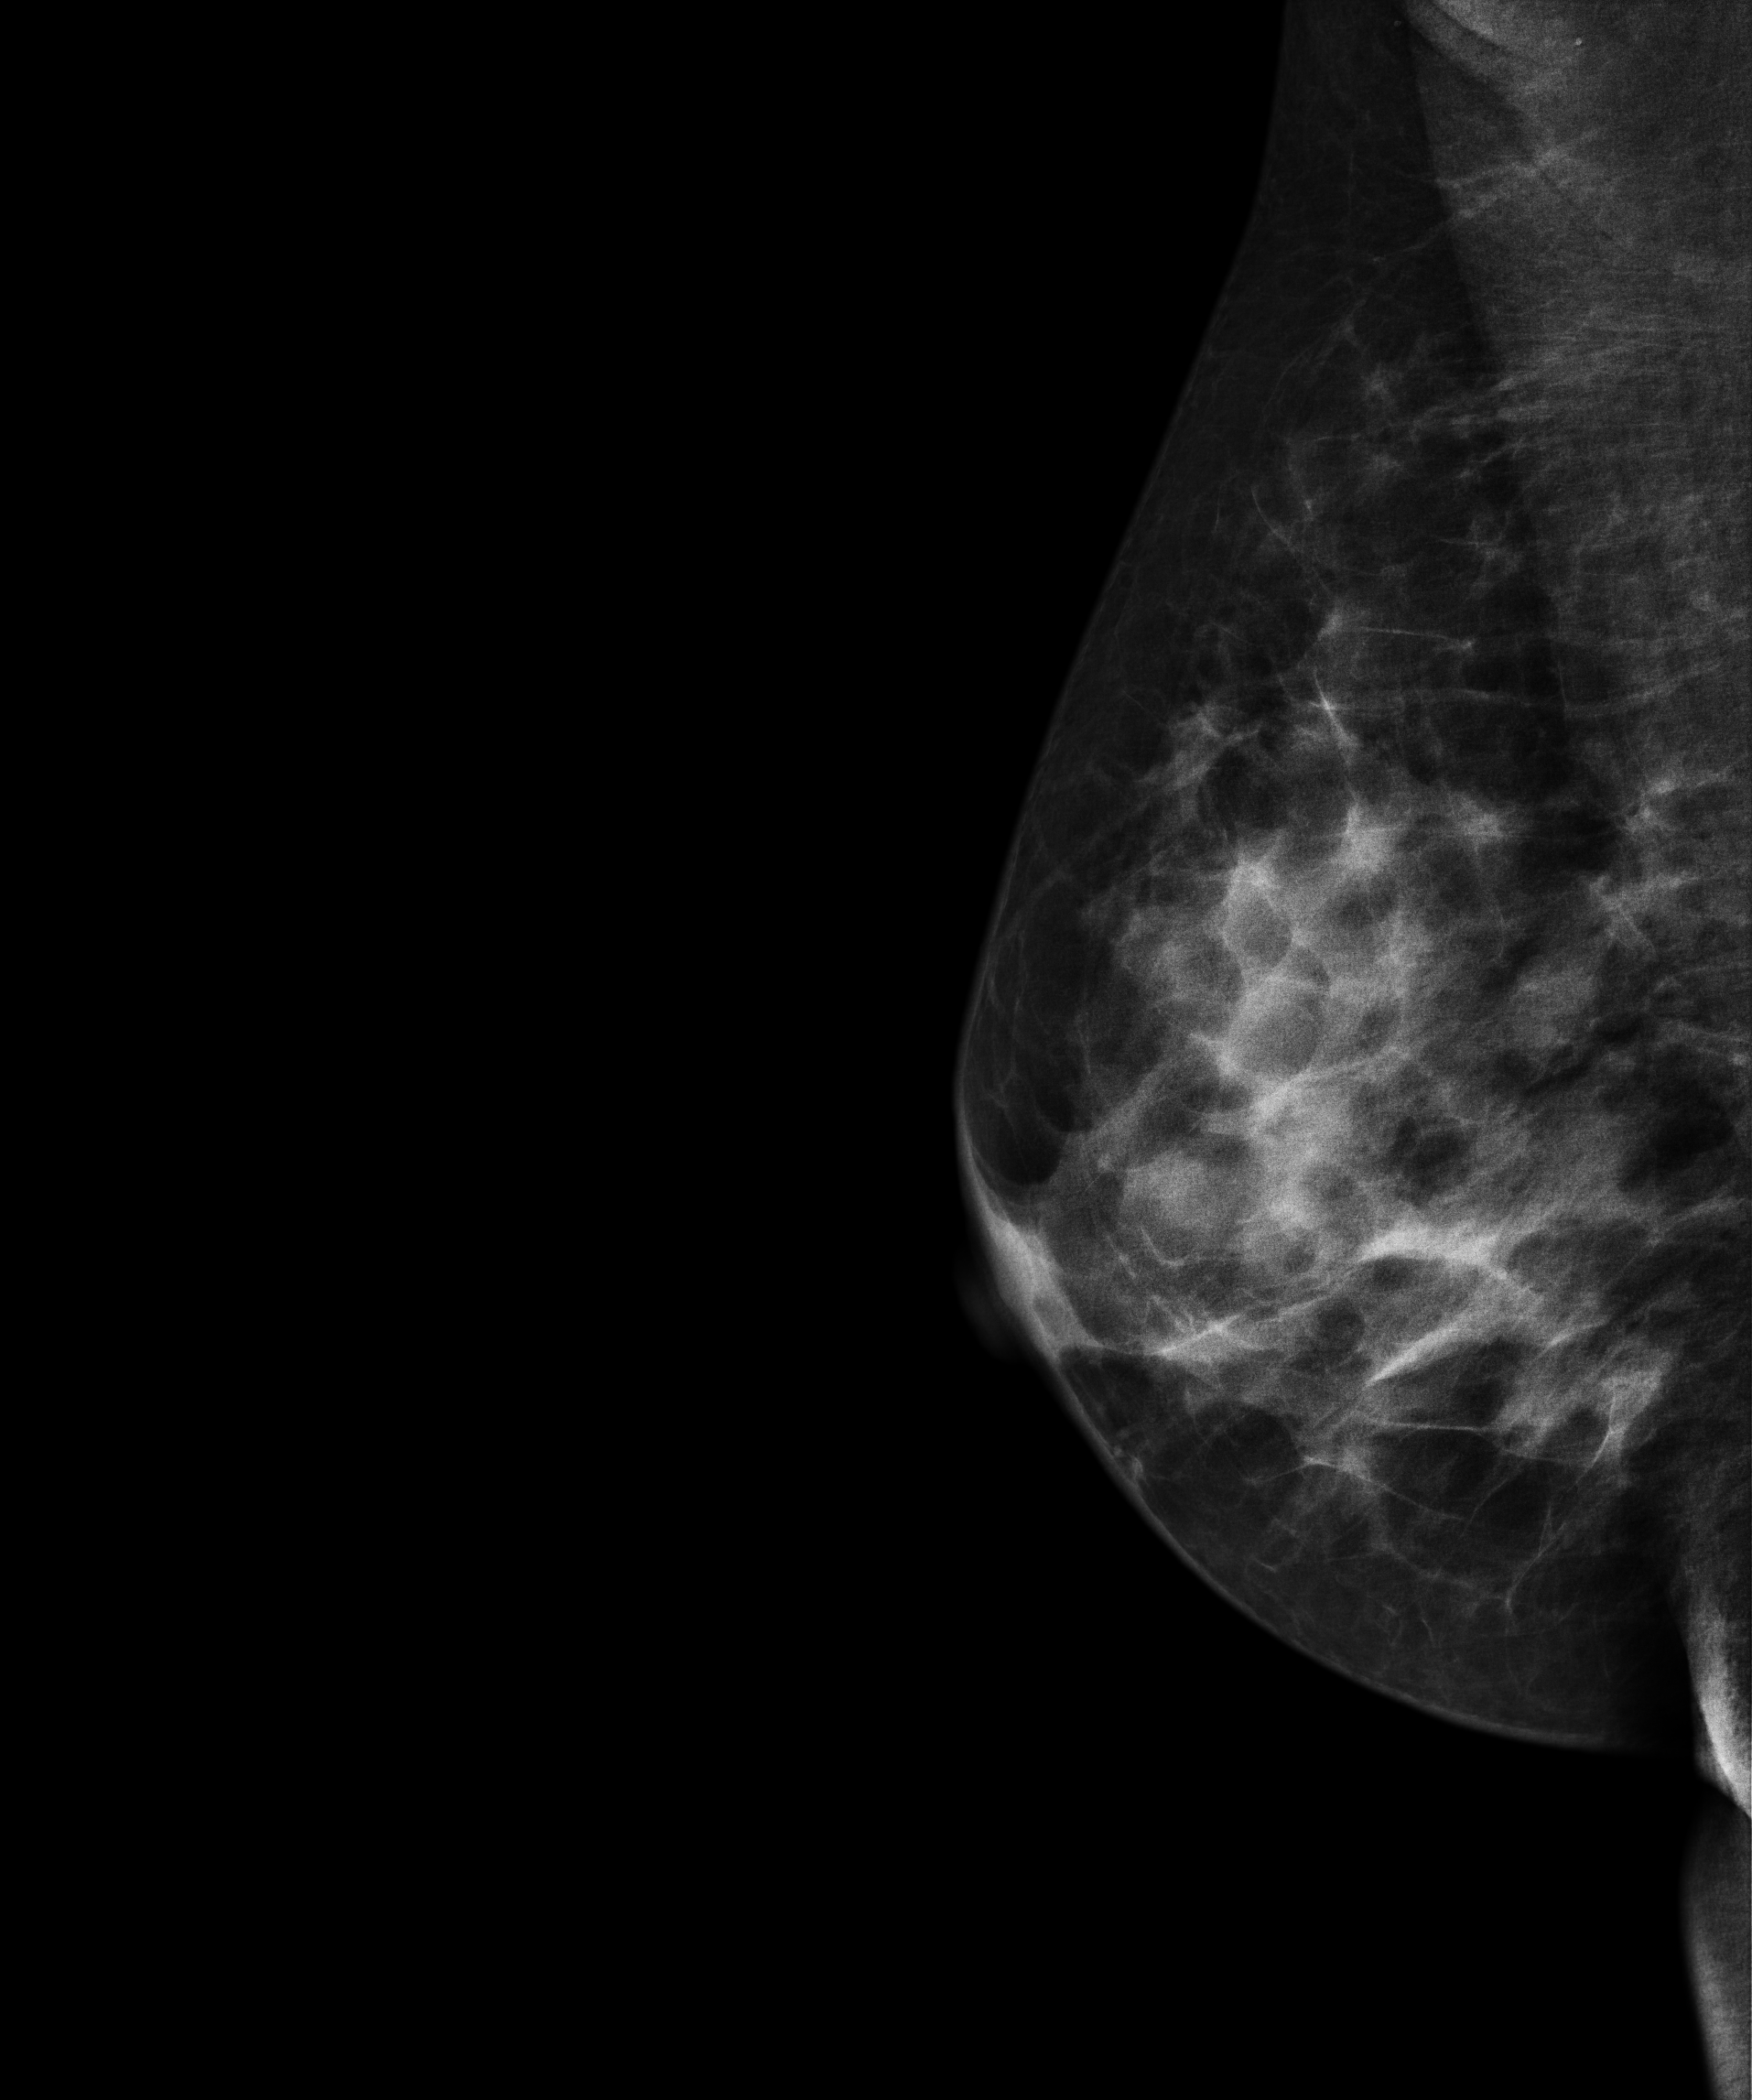
Medio-lateral oblique mammogram of the right breast. 48-year-old patient.
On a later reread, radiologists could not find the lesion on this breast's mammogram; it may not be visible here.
This breast has a mass, histologically confirmed benign.